Mammogram — left CC. 61 y/o patient.
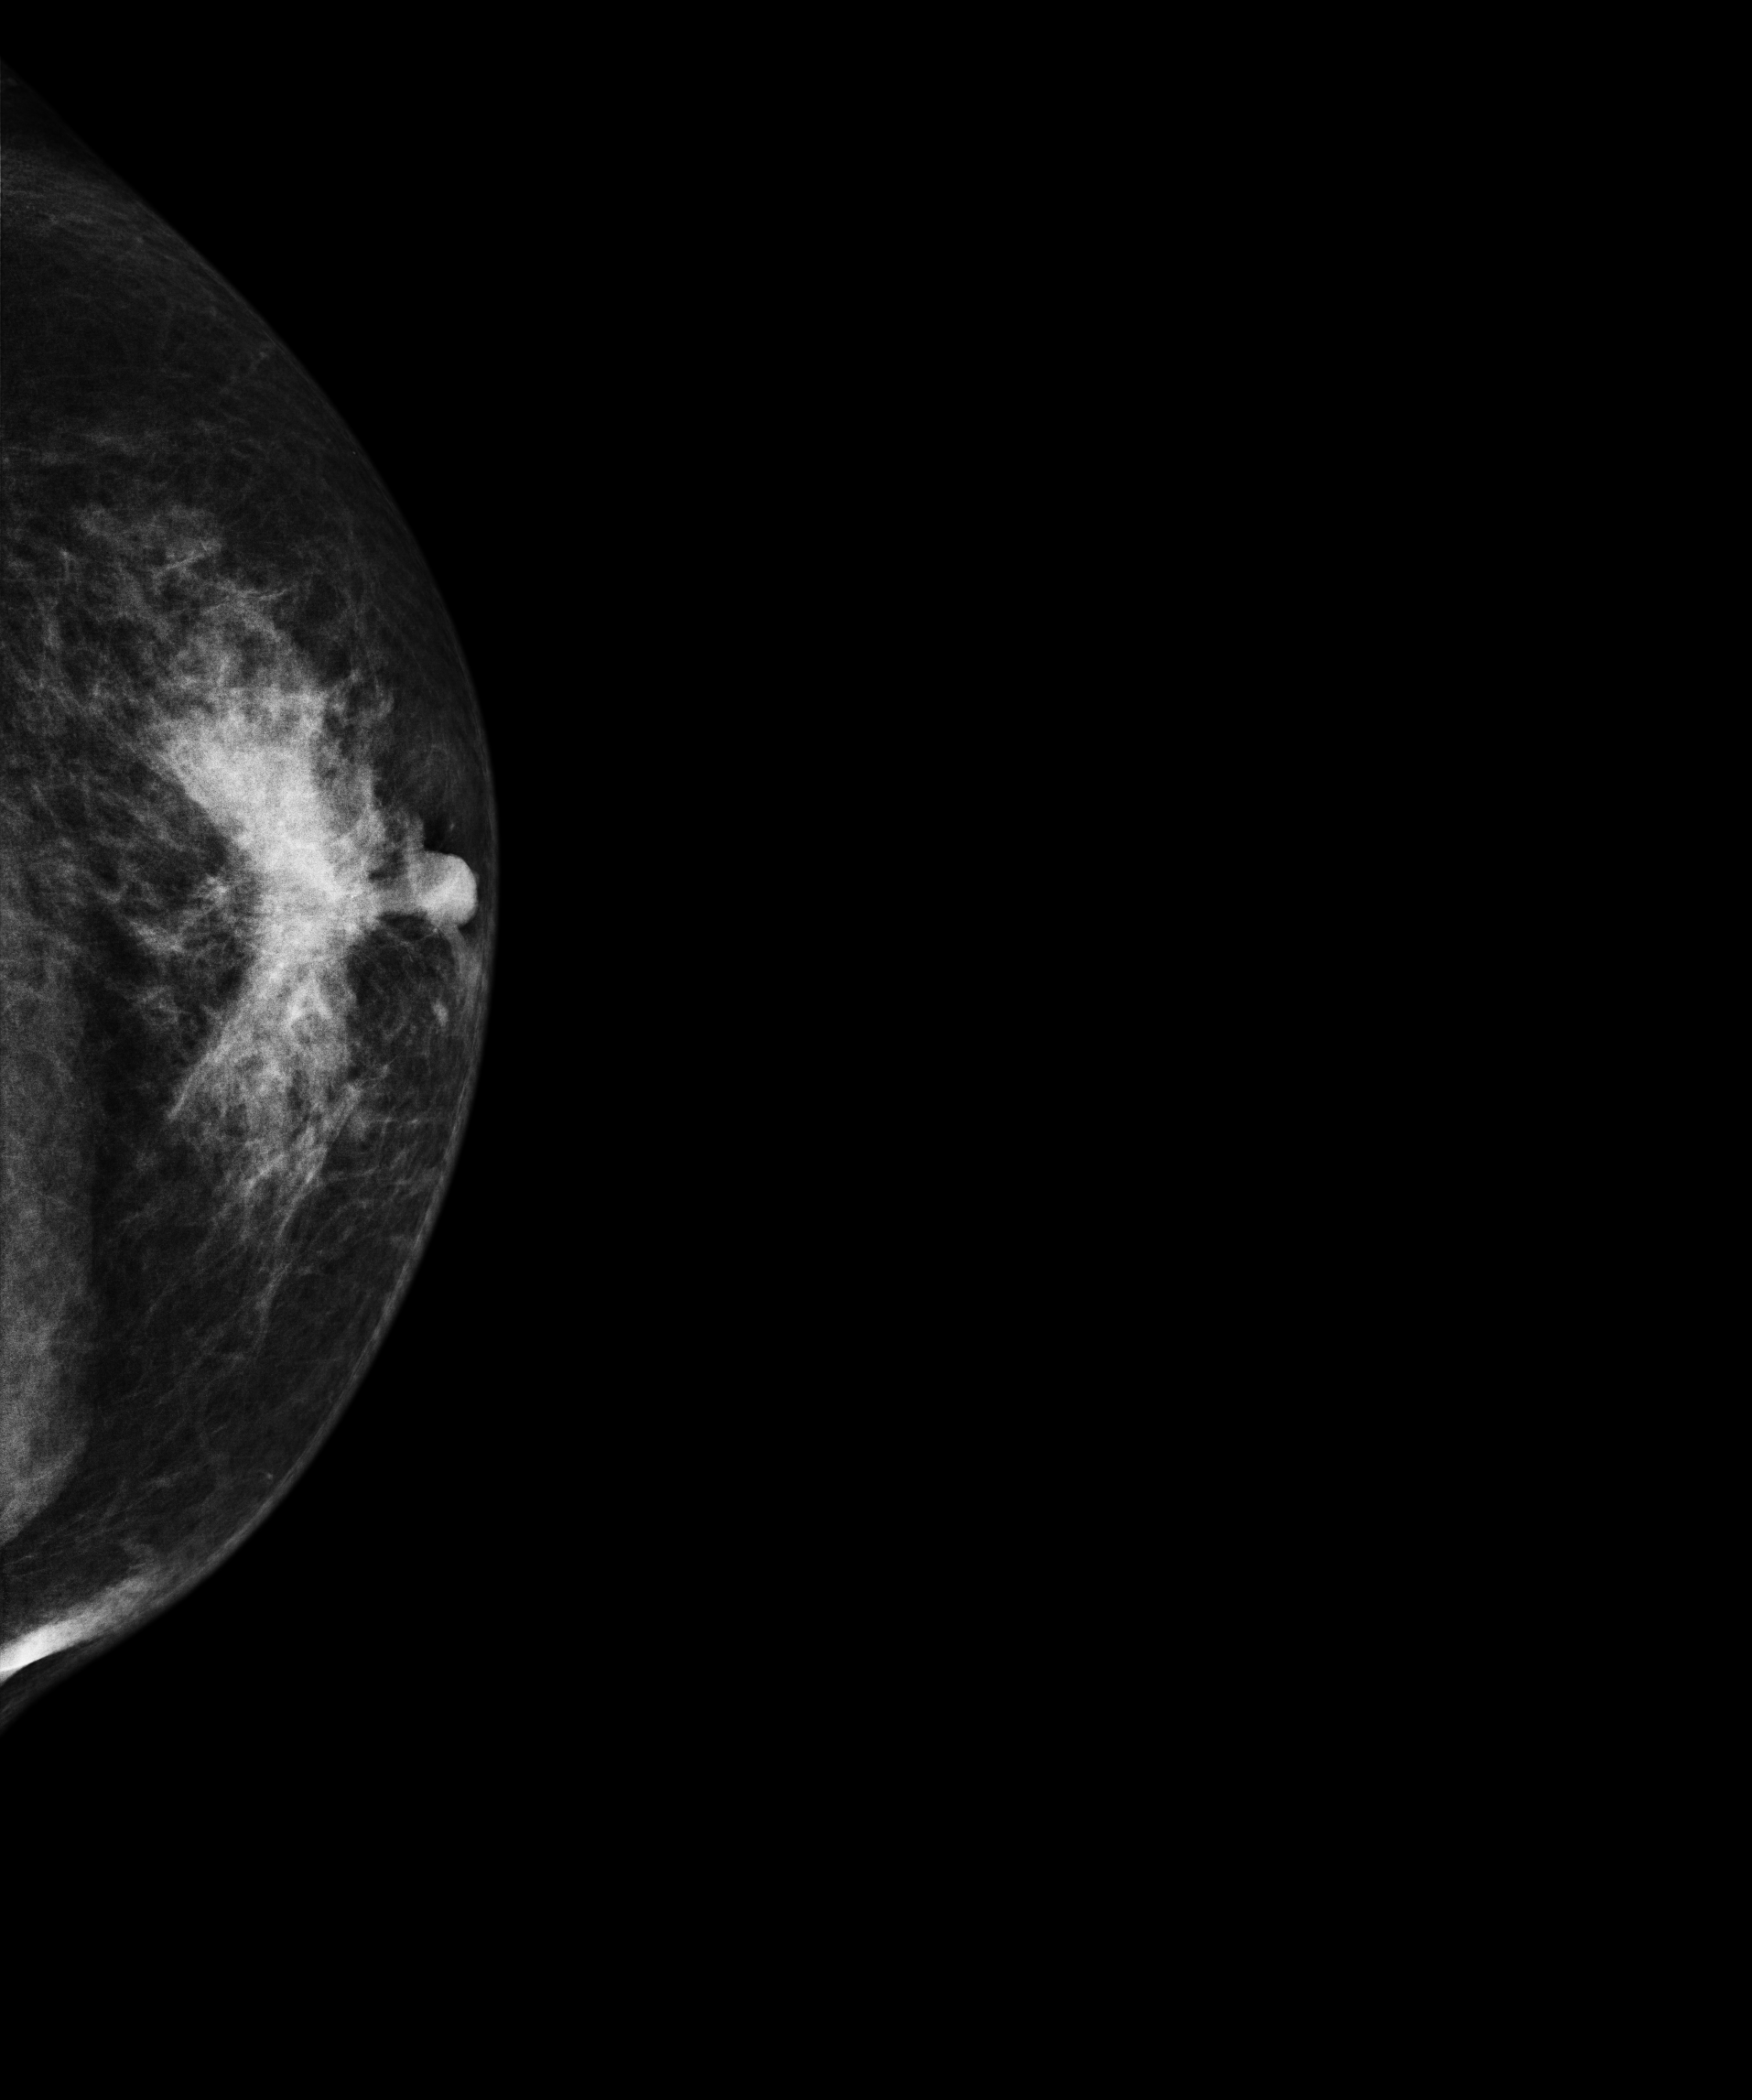
This breast has a mass, histologically confirmed malignant. Molecular subtype: luminal B.